Mammogram — left medio-lateral oblique. 45-year-old patient.
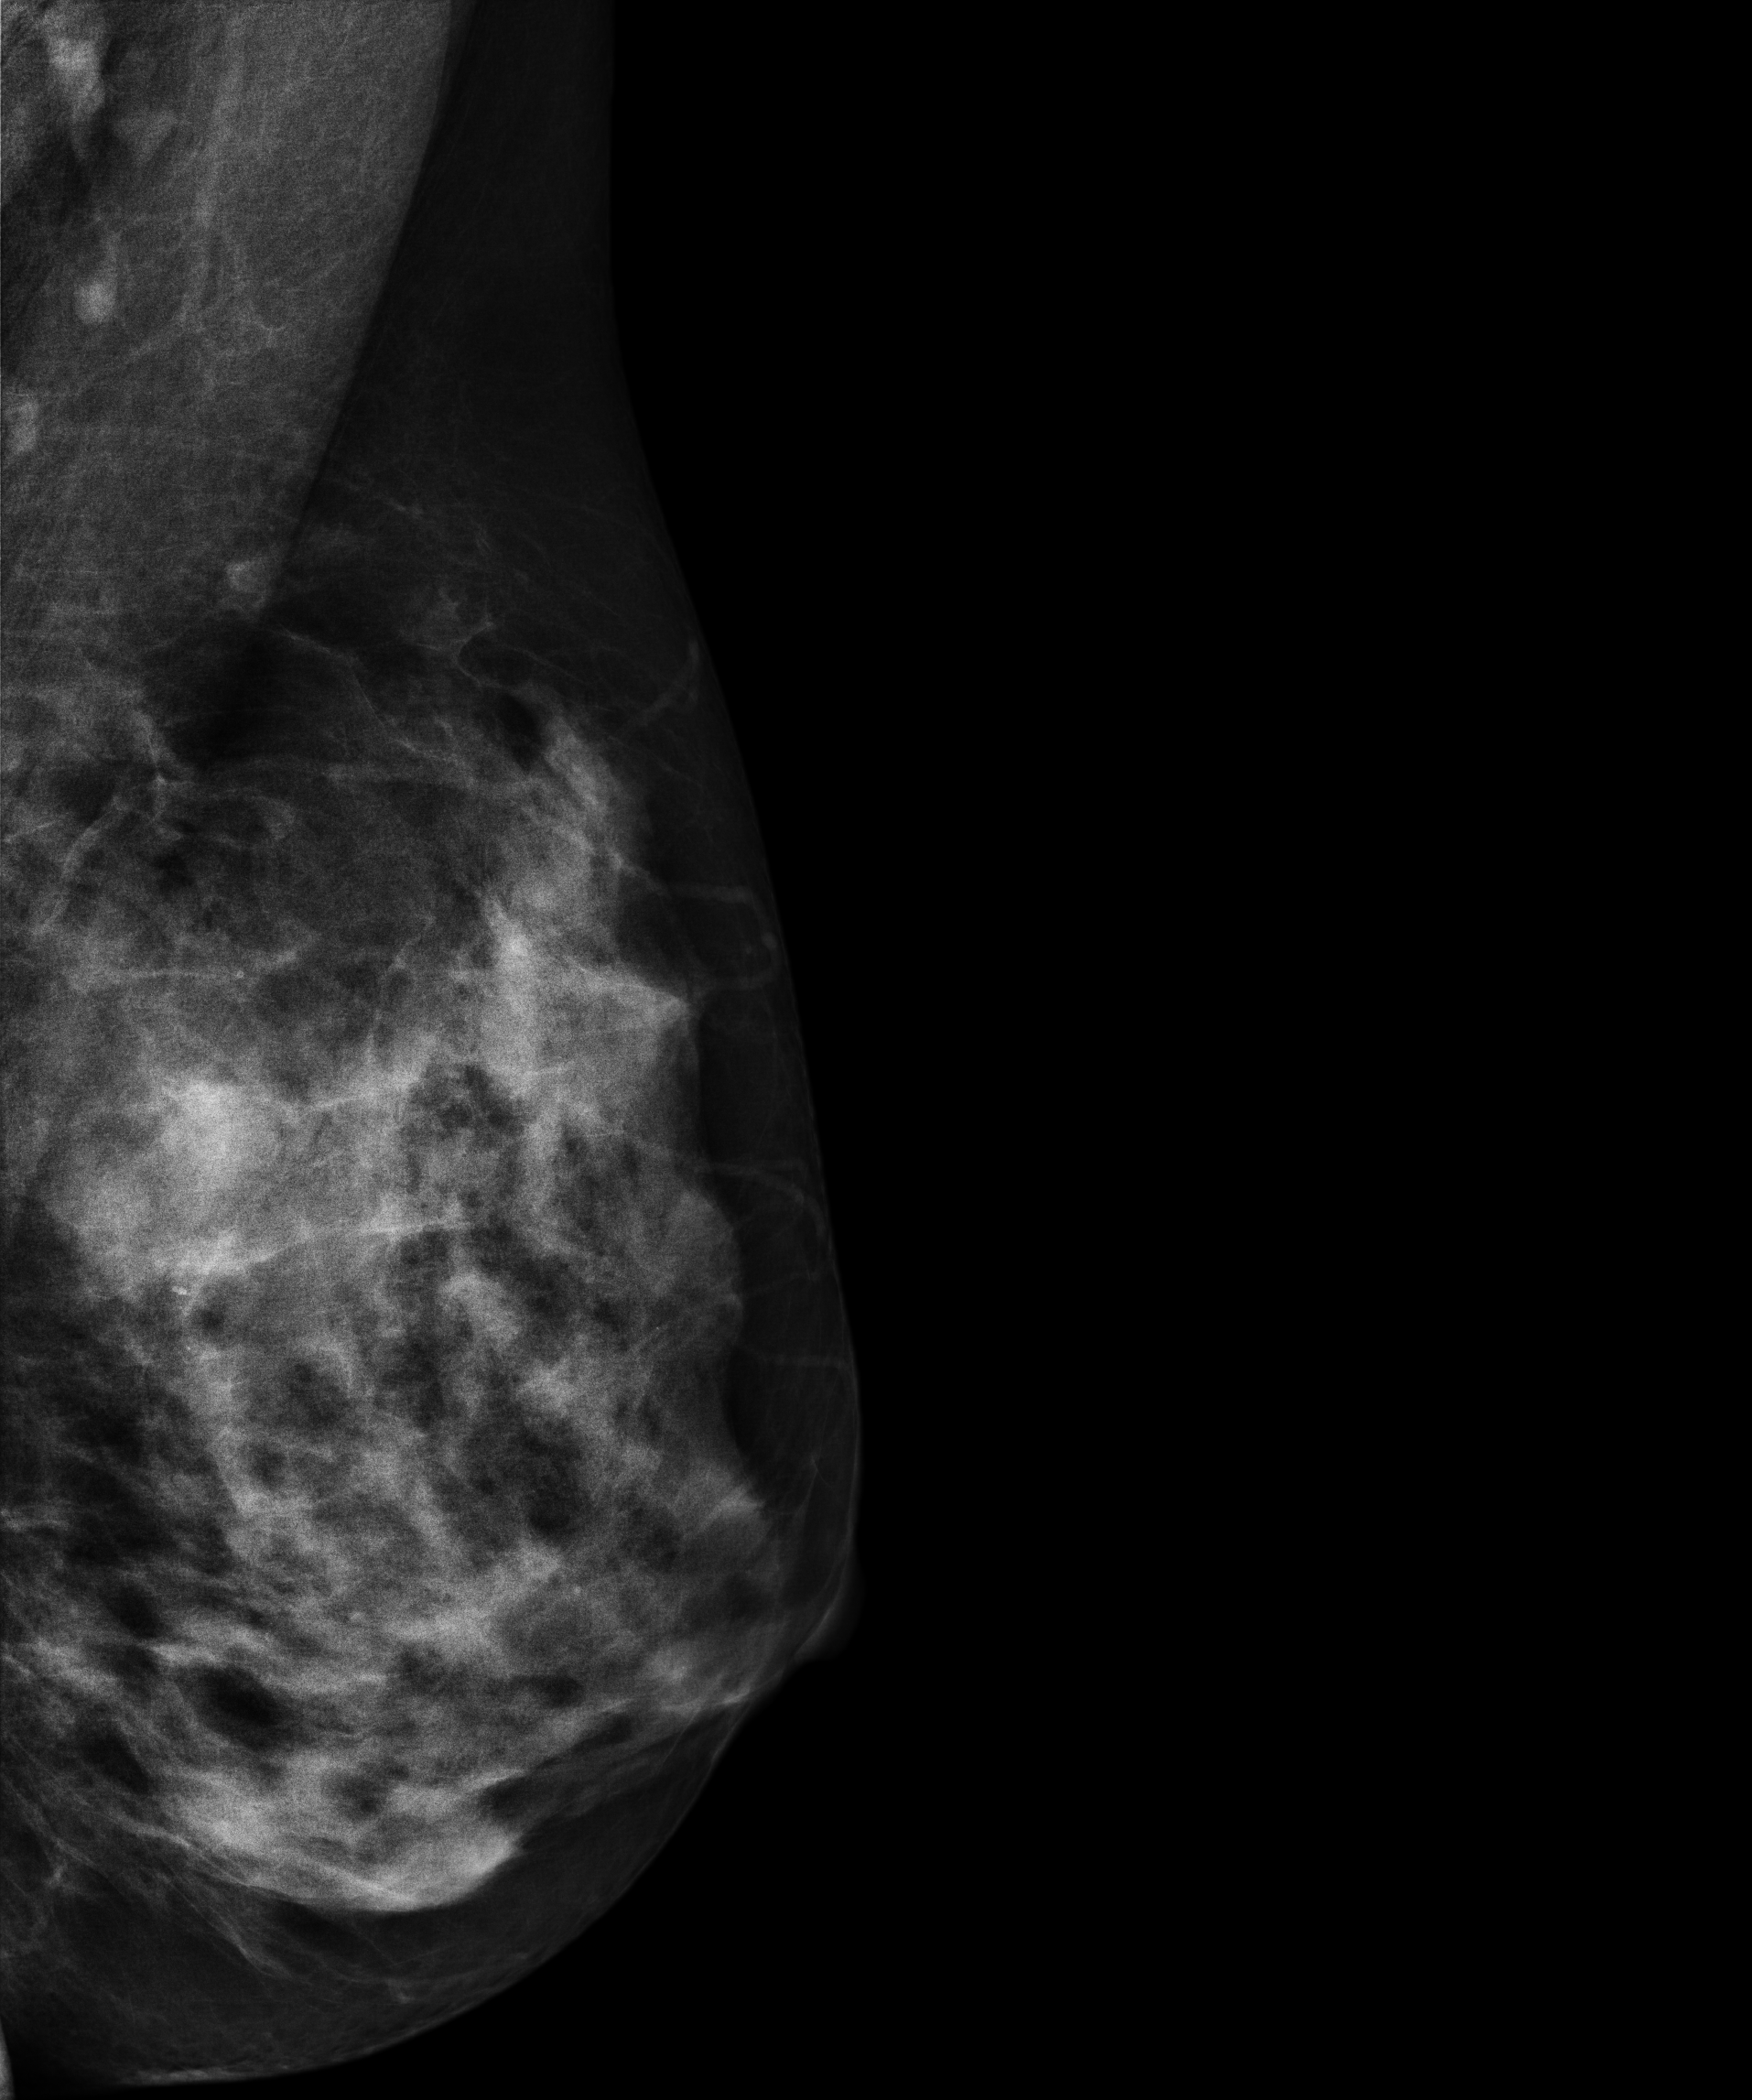
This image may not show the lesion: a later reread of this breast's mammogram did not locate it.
This breast has a mass, pathology-confirmed benign.